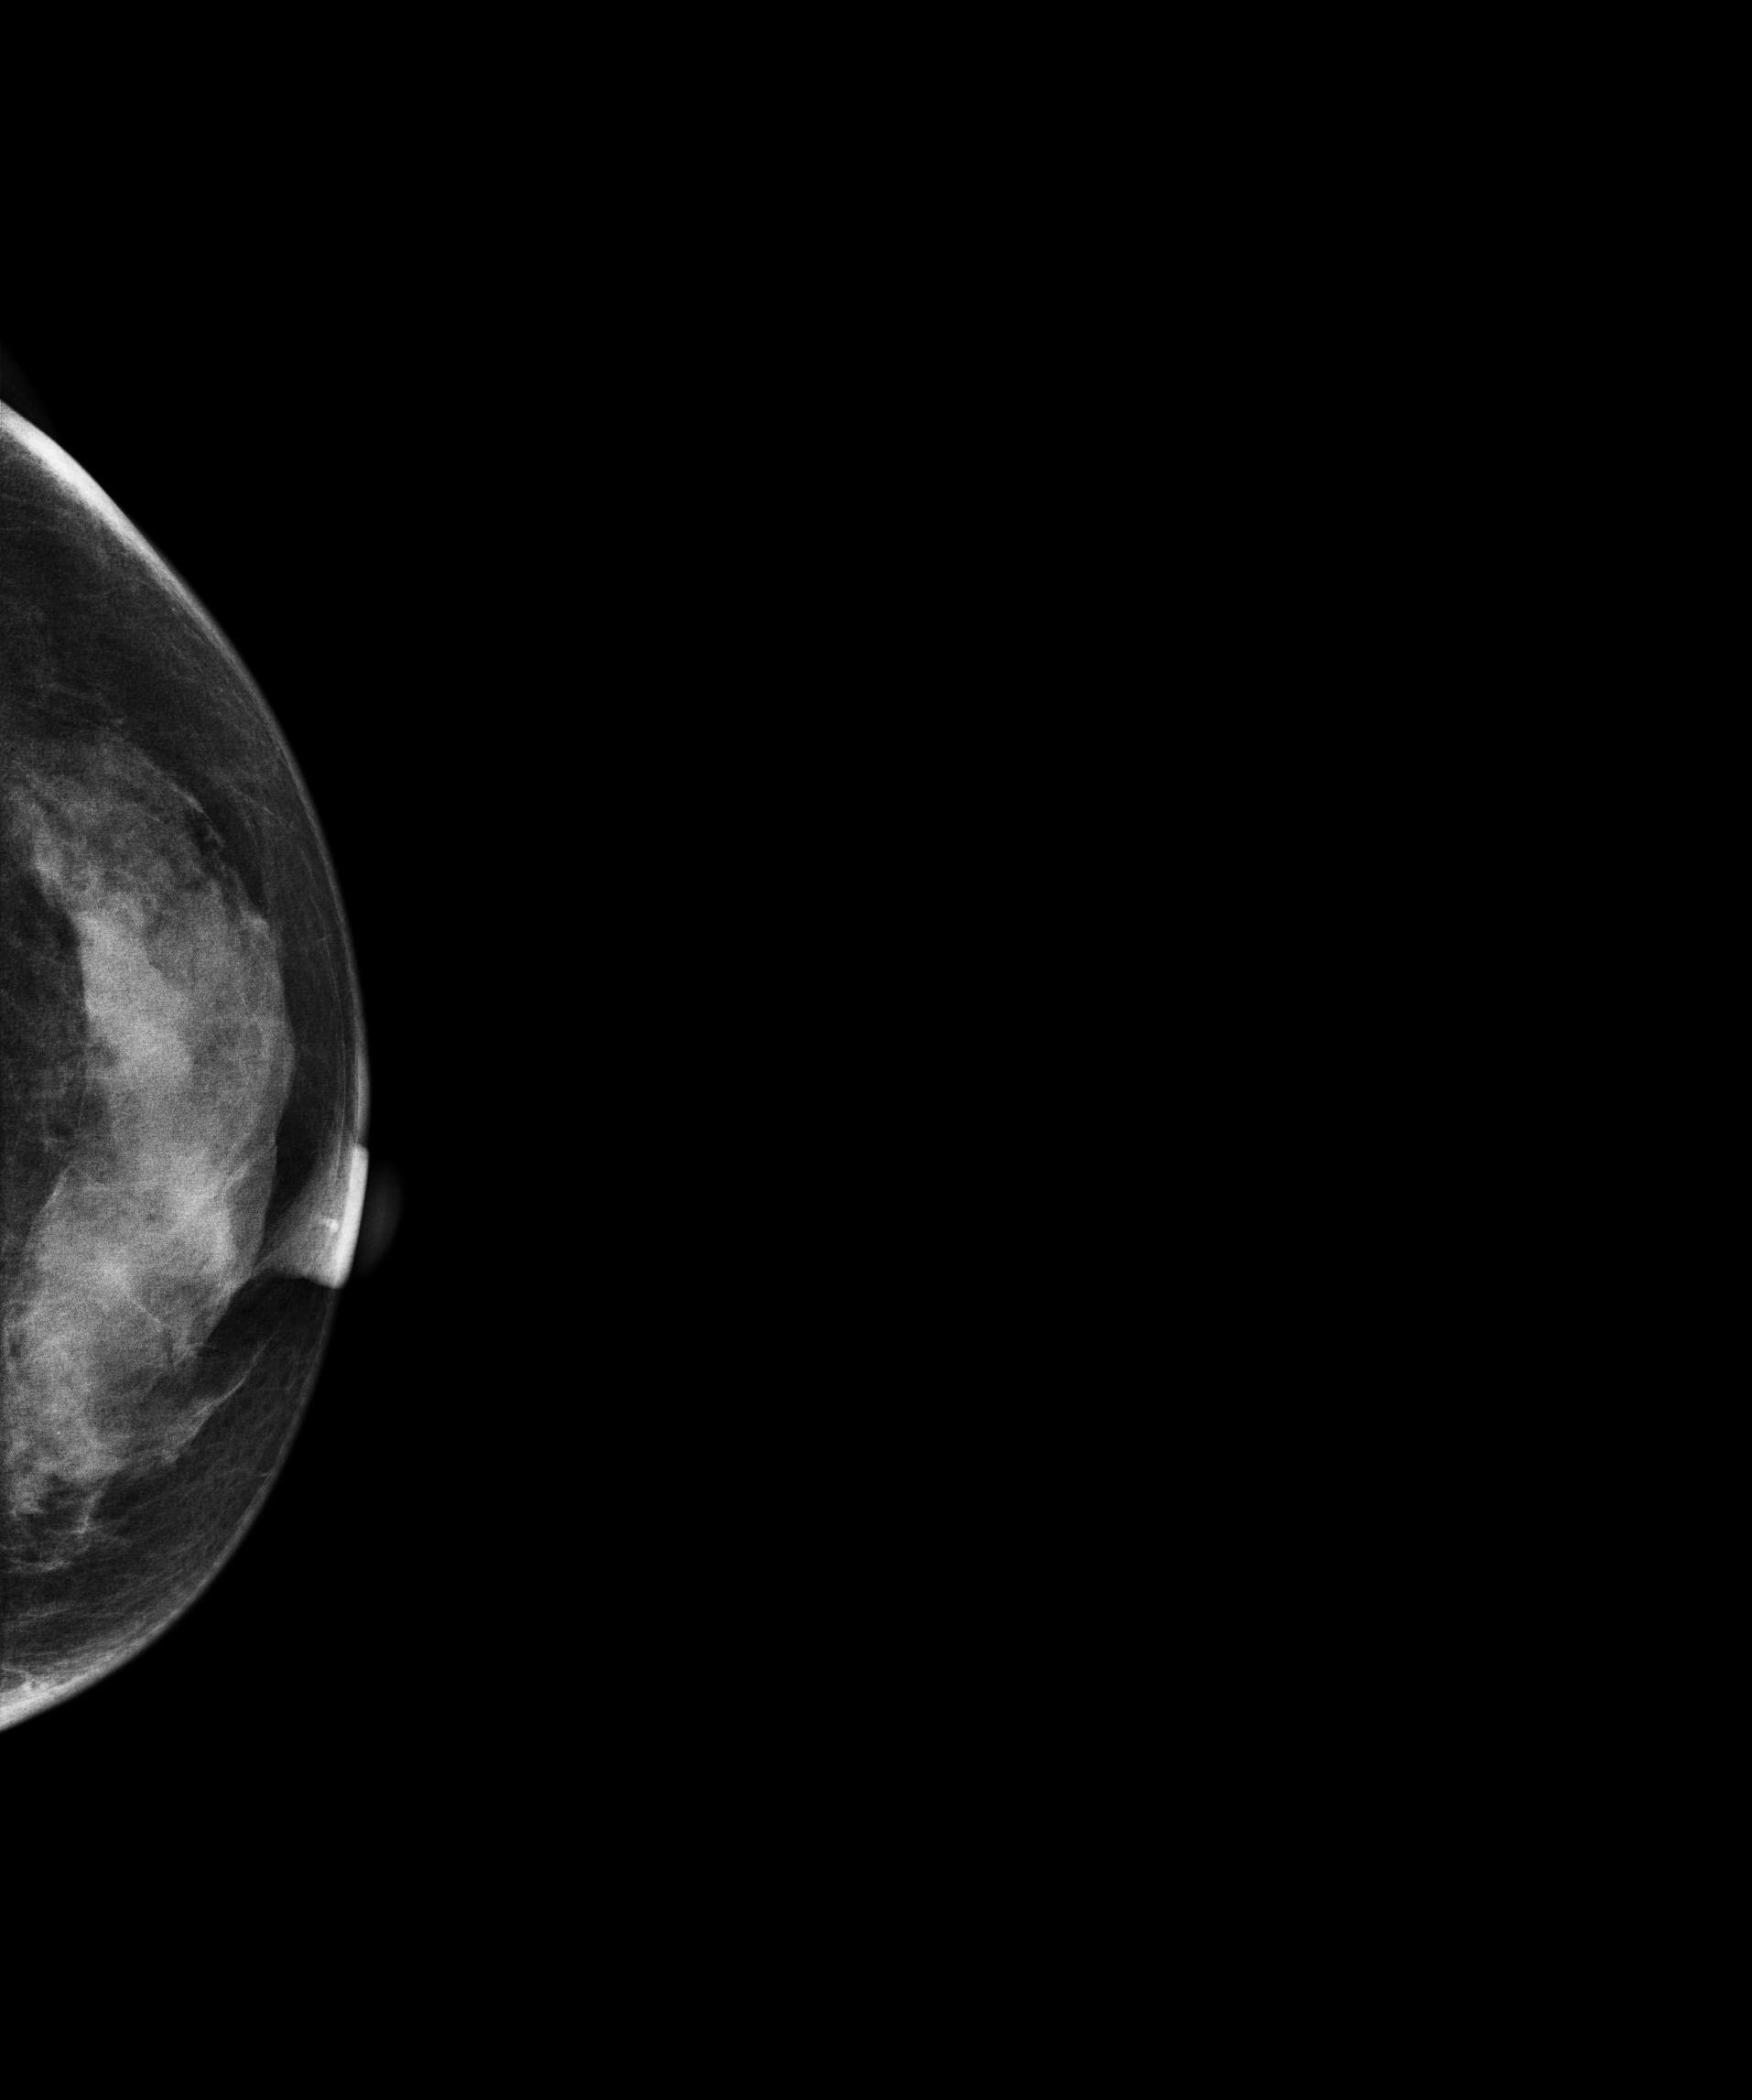
Left-breast mammogram, CC. 54-year-old patient.
This breast has a mass and calcifications, histologically confirmed malignant. Molecular subtype: luminal A.